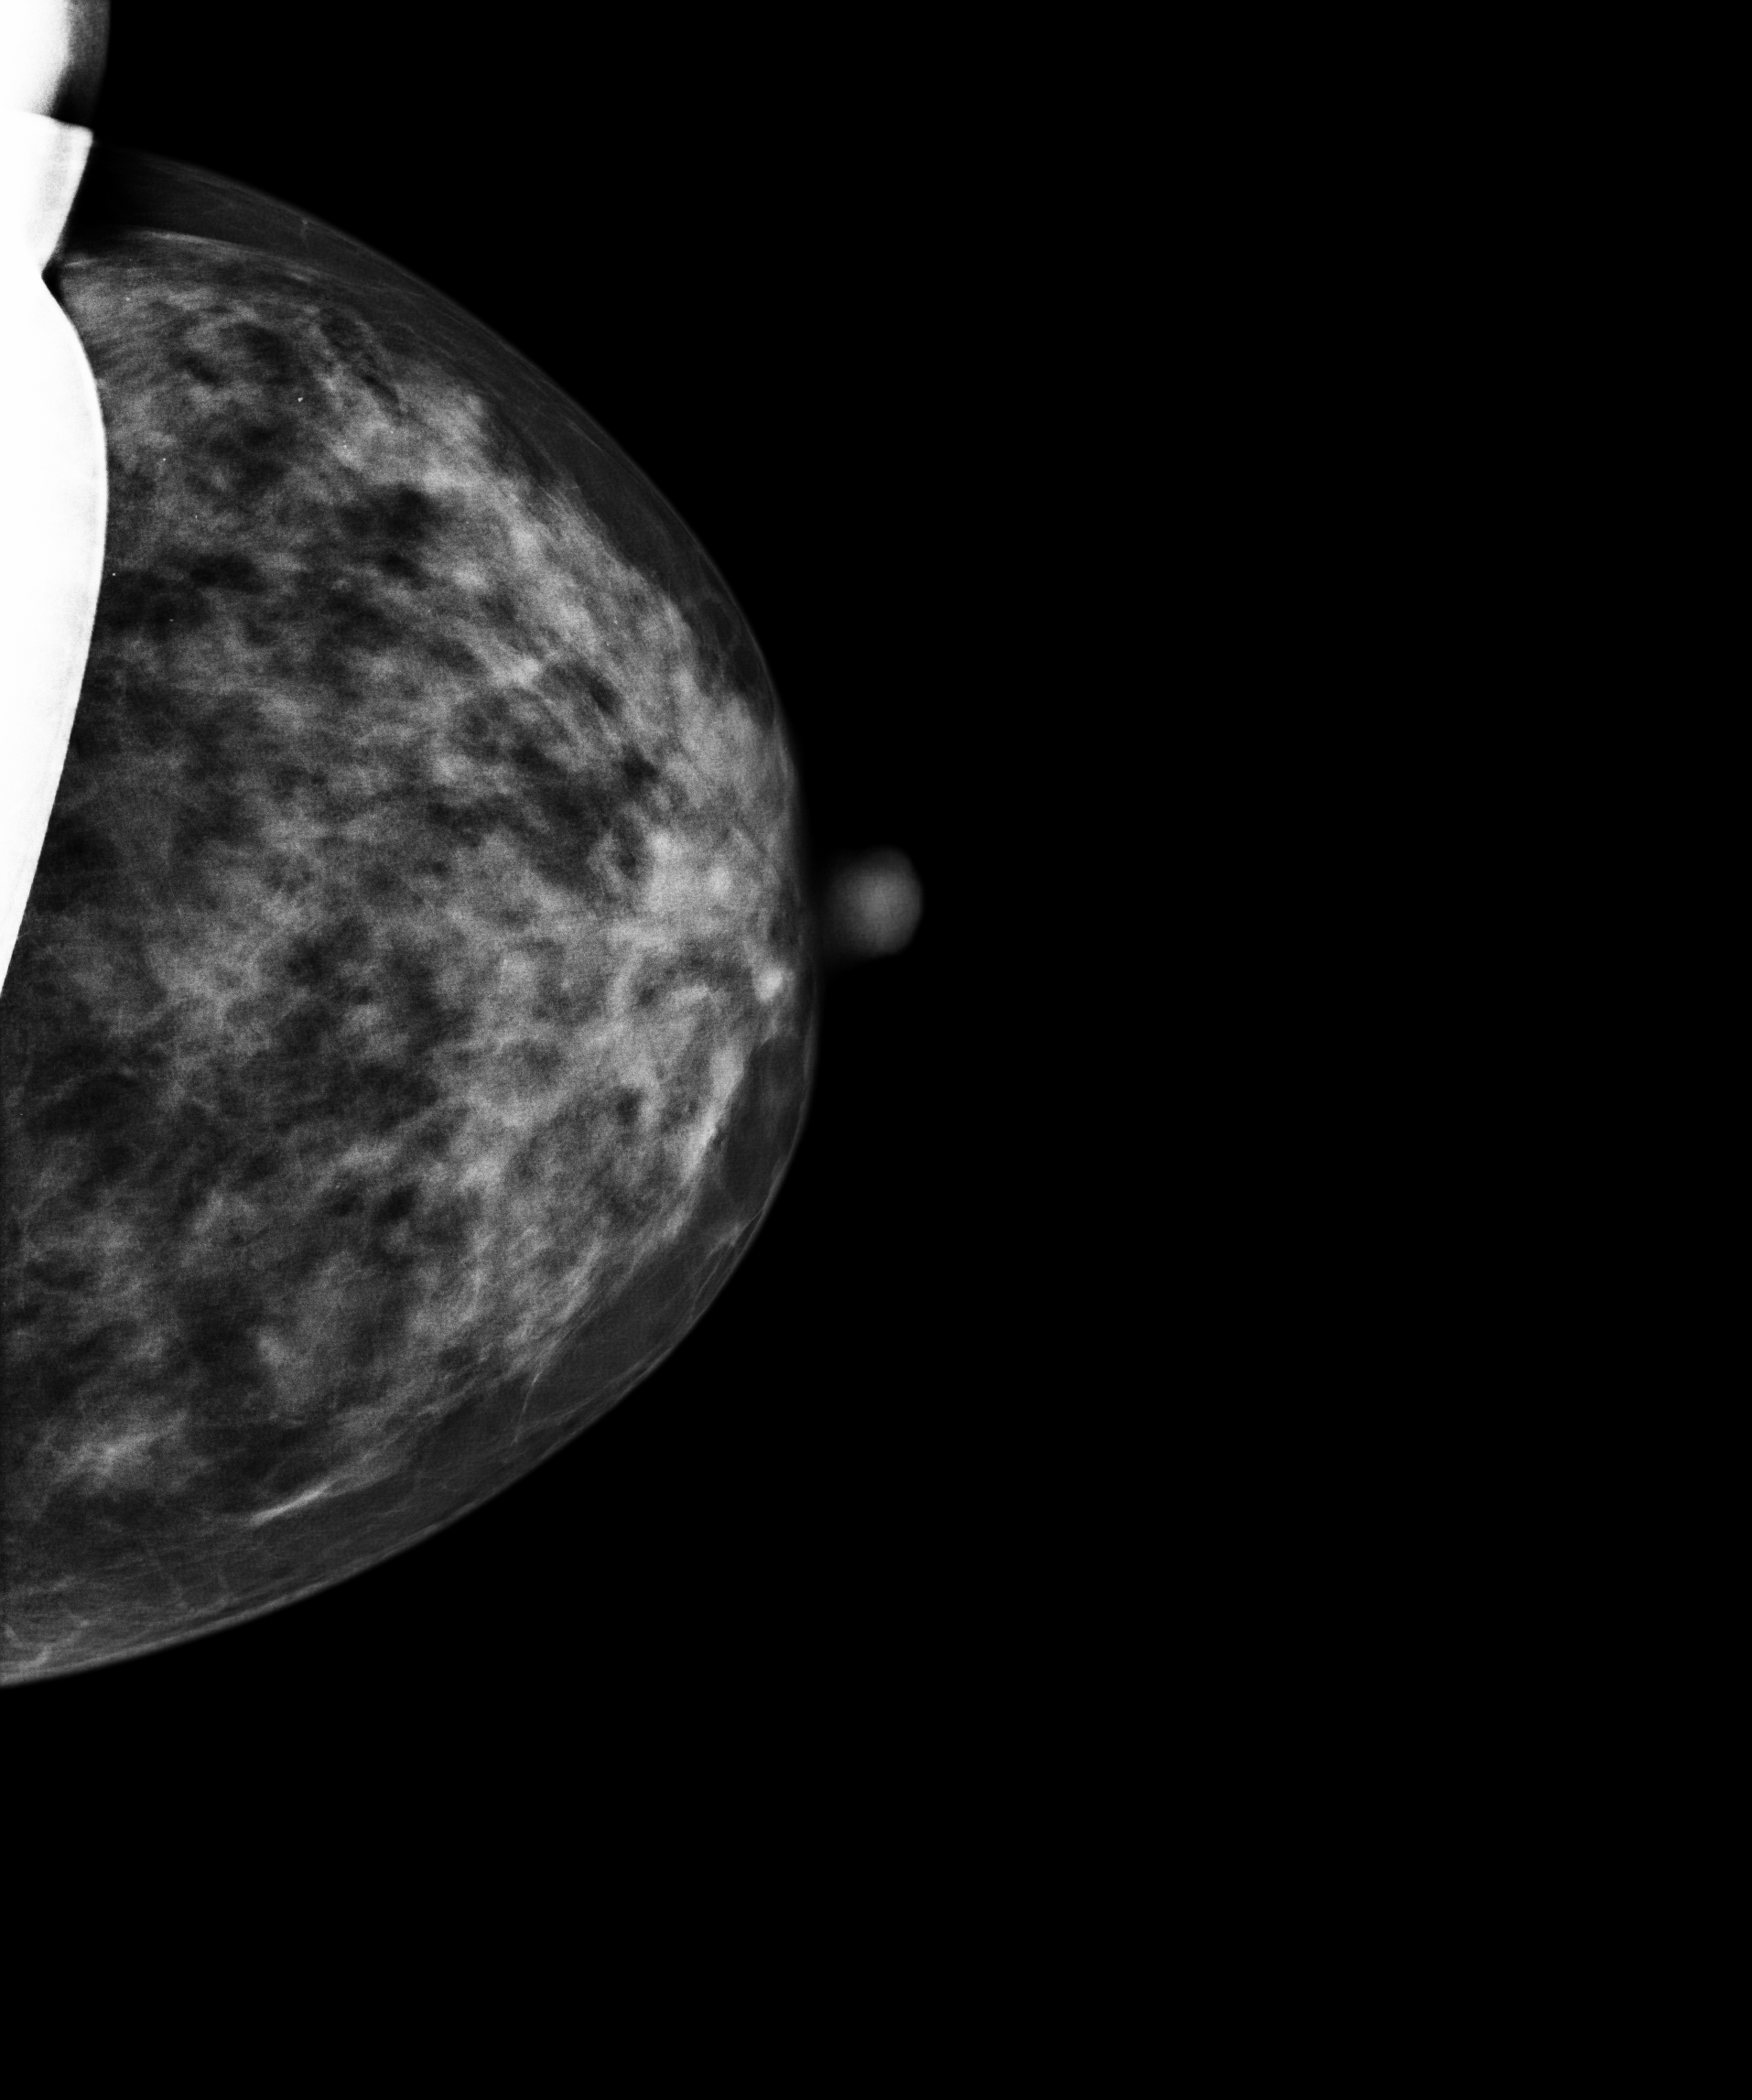
Digital mammography. Left breast, CC projection. 38 y/o patient.
Contralateral breast — no documented abnormality on this side.